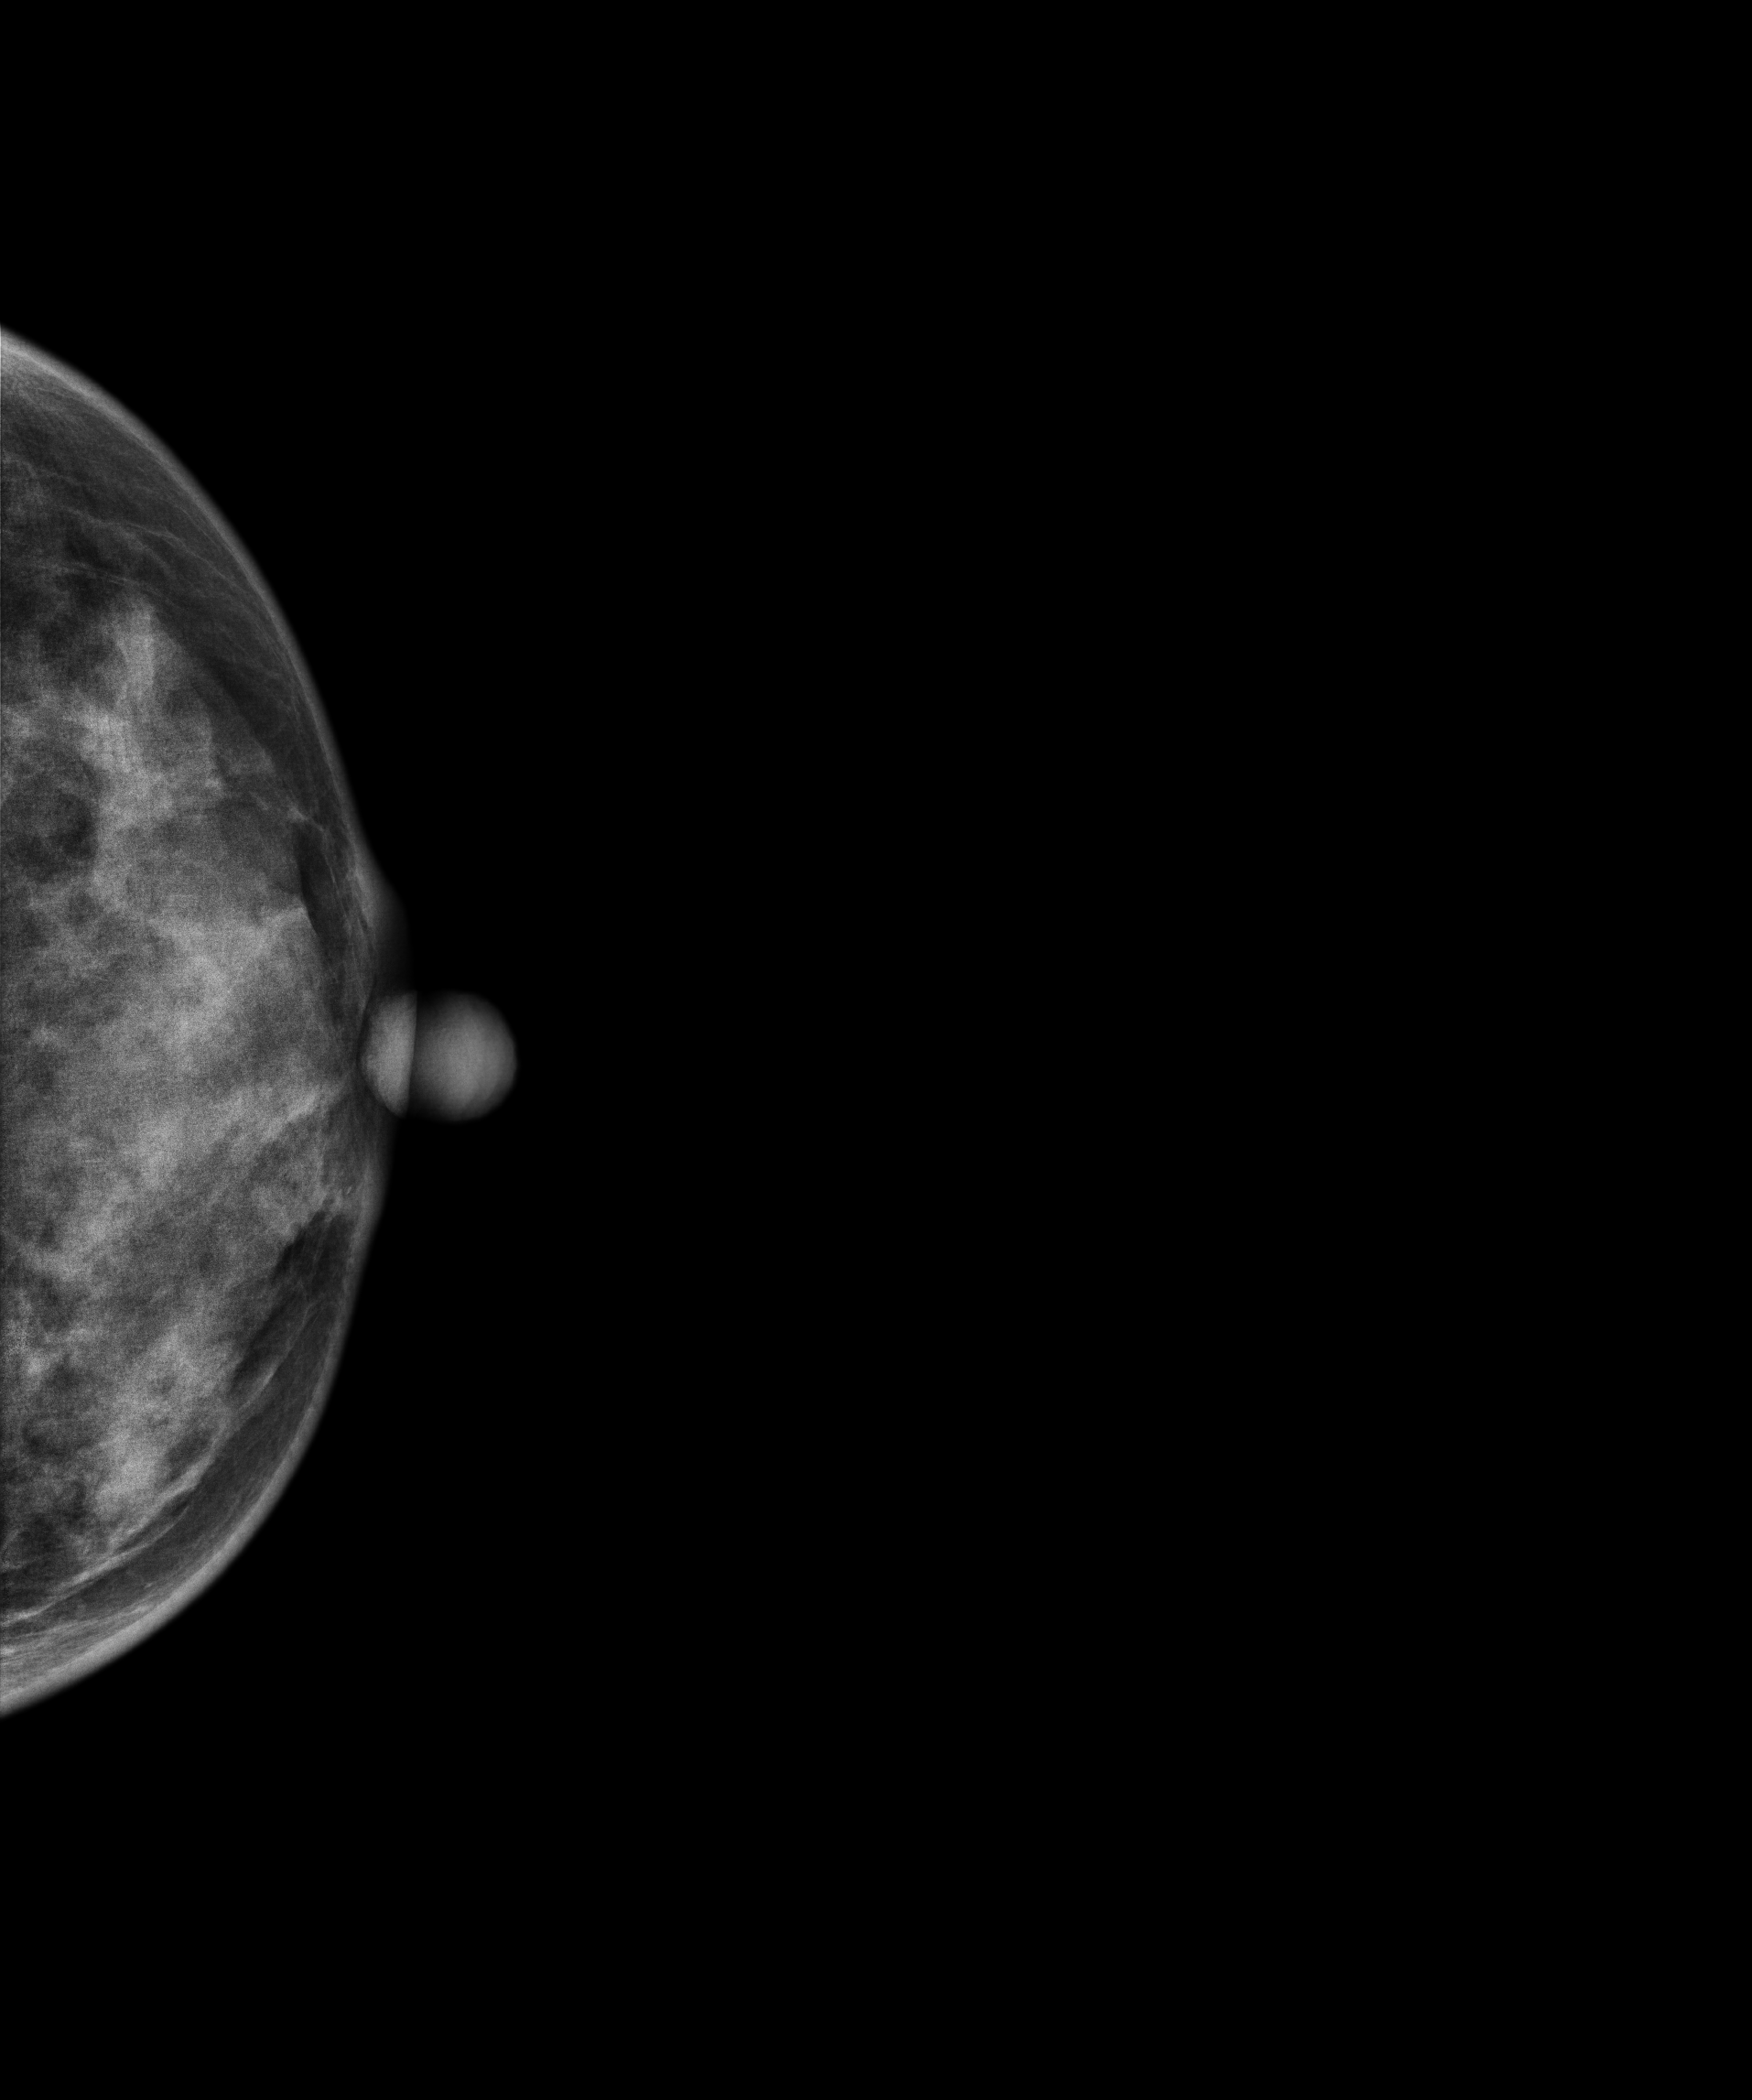
Mammogram — left CC. Patient age 38.
Contralateral breast — no documented abnormality on this side.